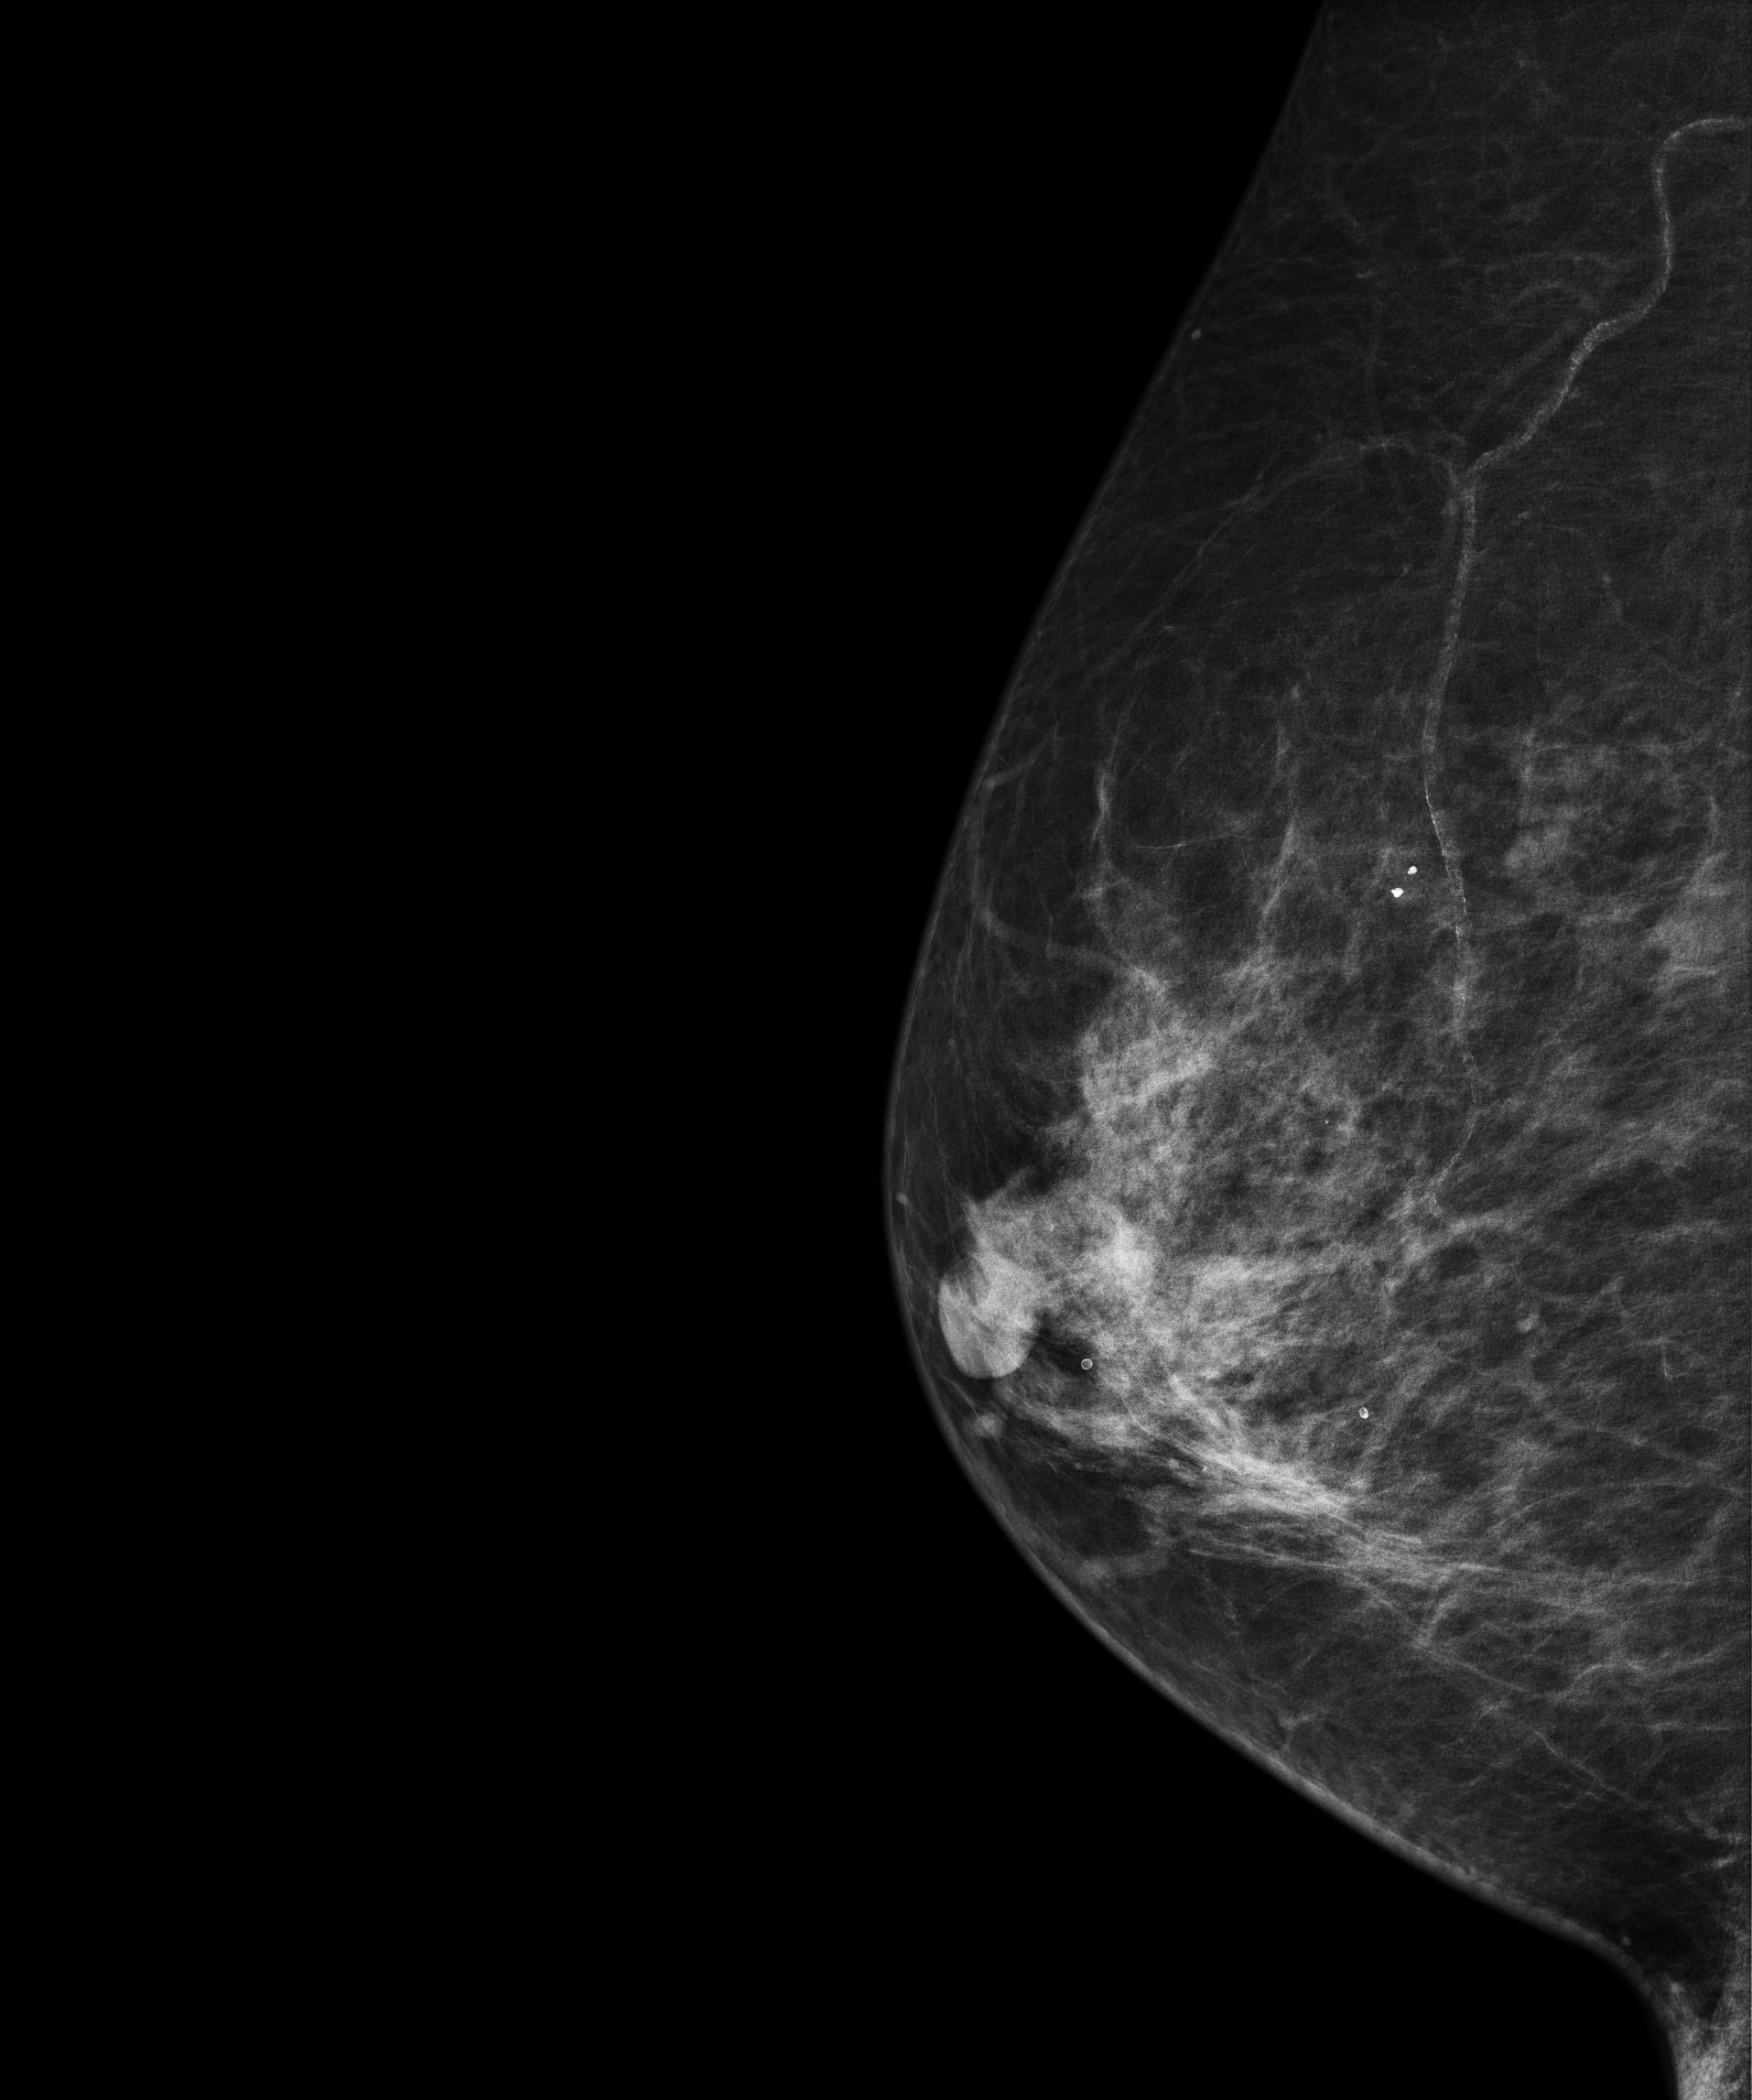
Mammogram — right MLO. Patient age 72.
Contralateral breast — no documented abnormality on this side.